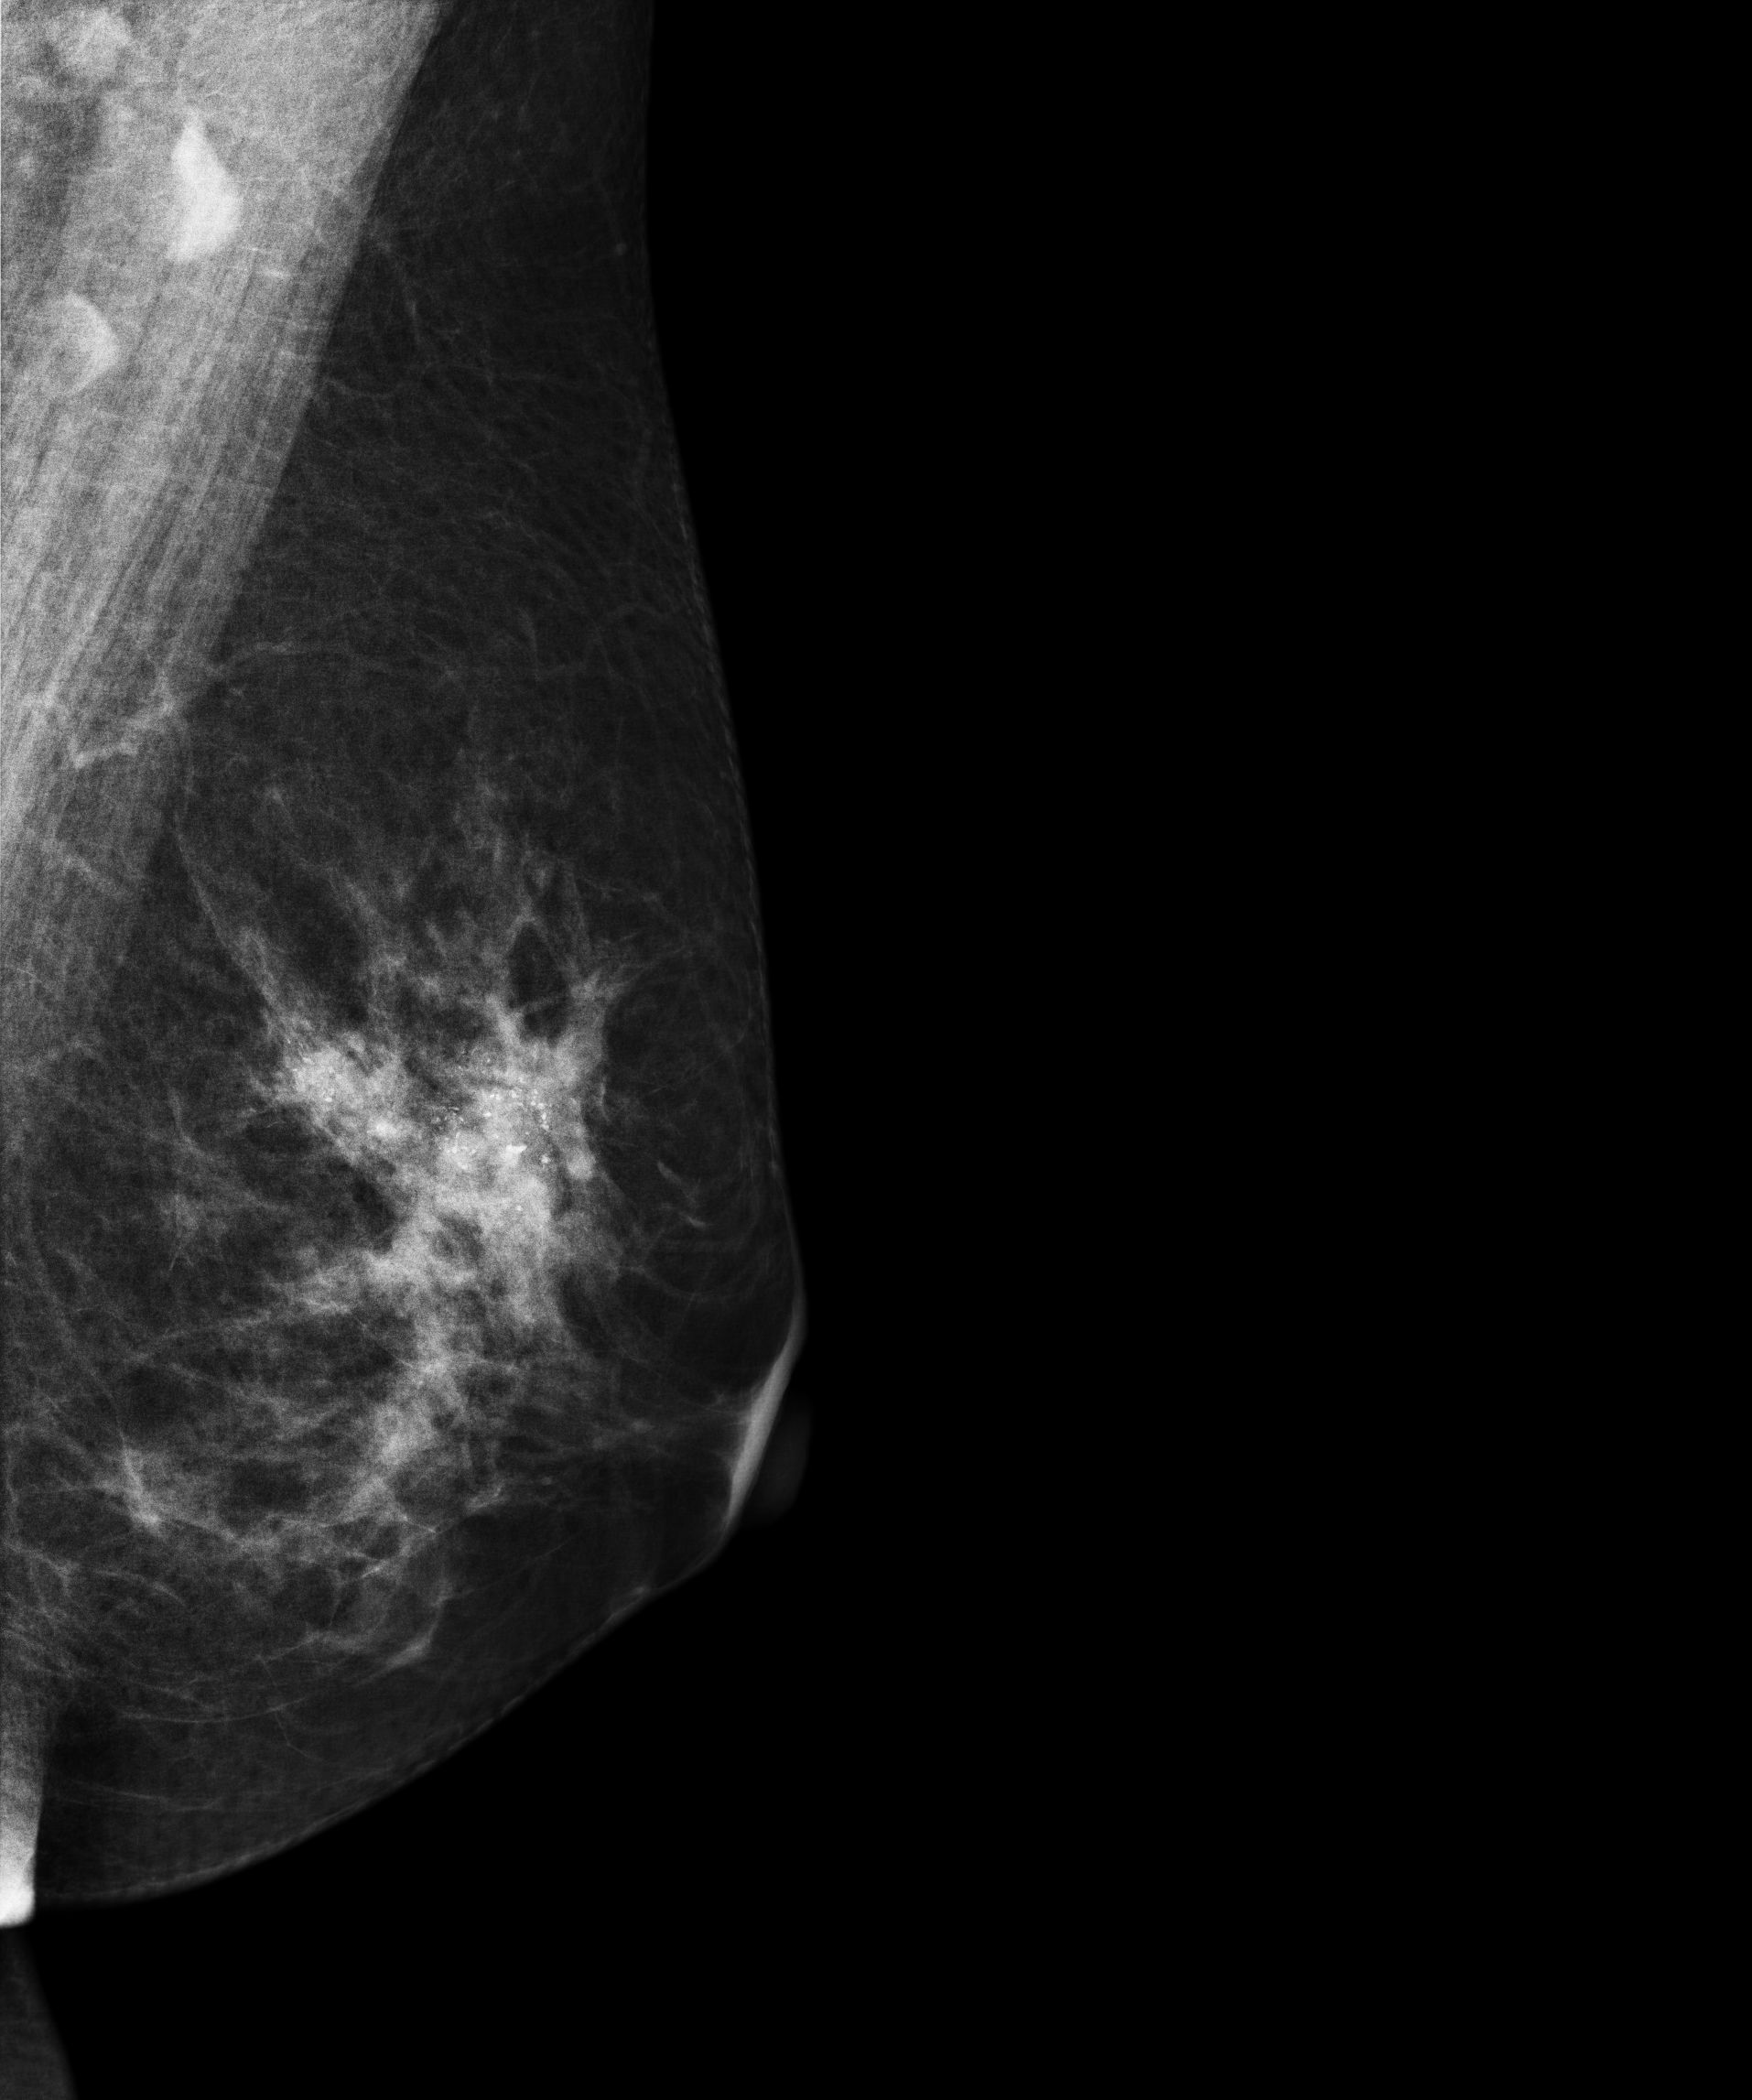
Digital mammography. Left breast, MLO projection. Patient age 58.
This breast has a mass and calcifications, pathology-confirmed malignant.